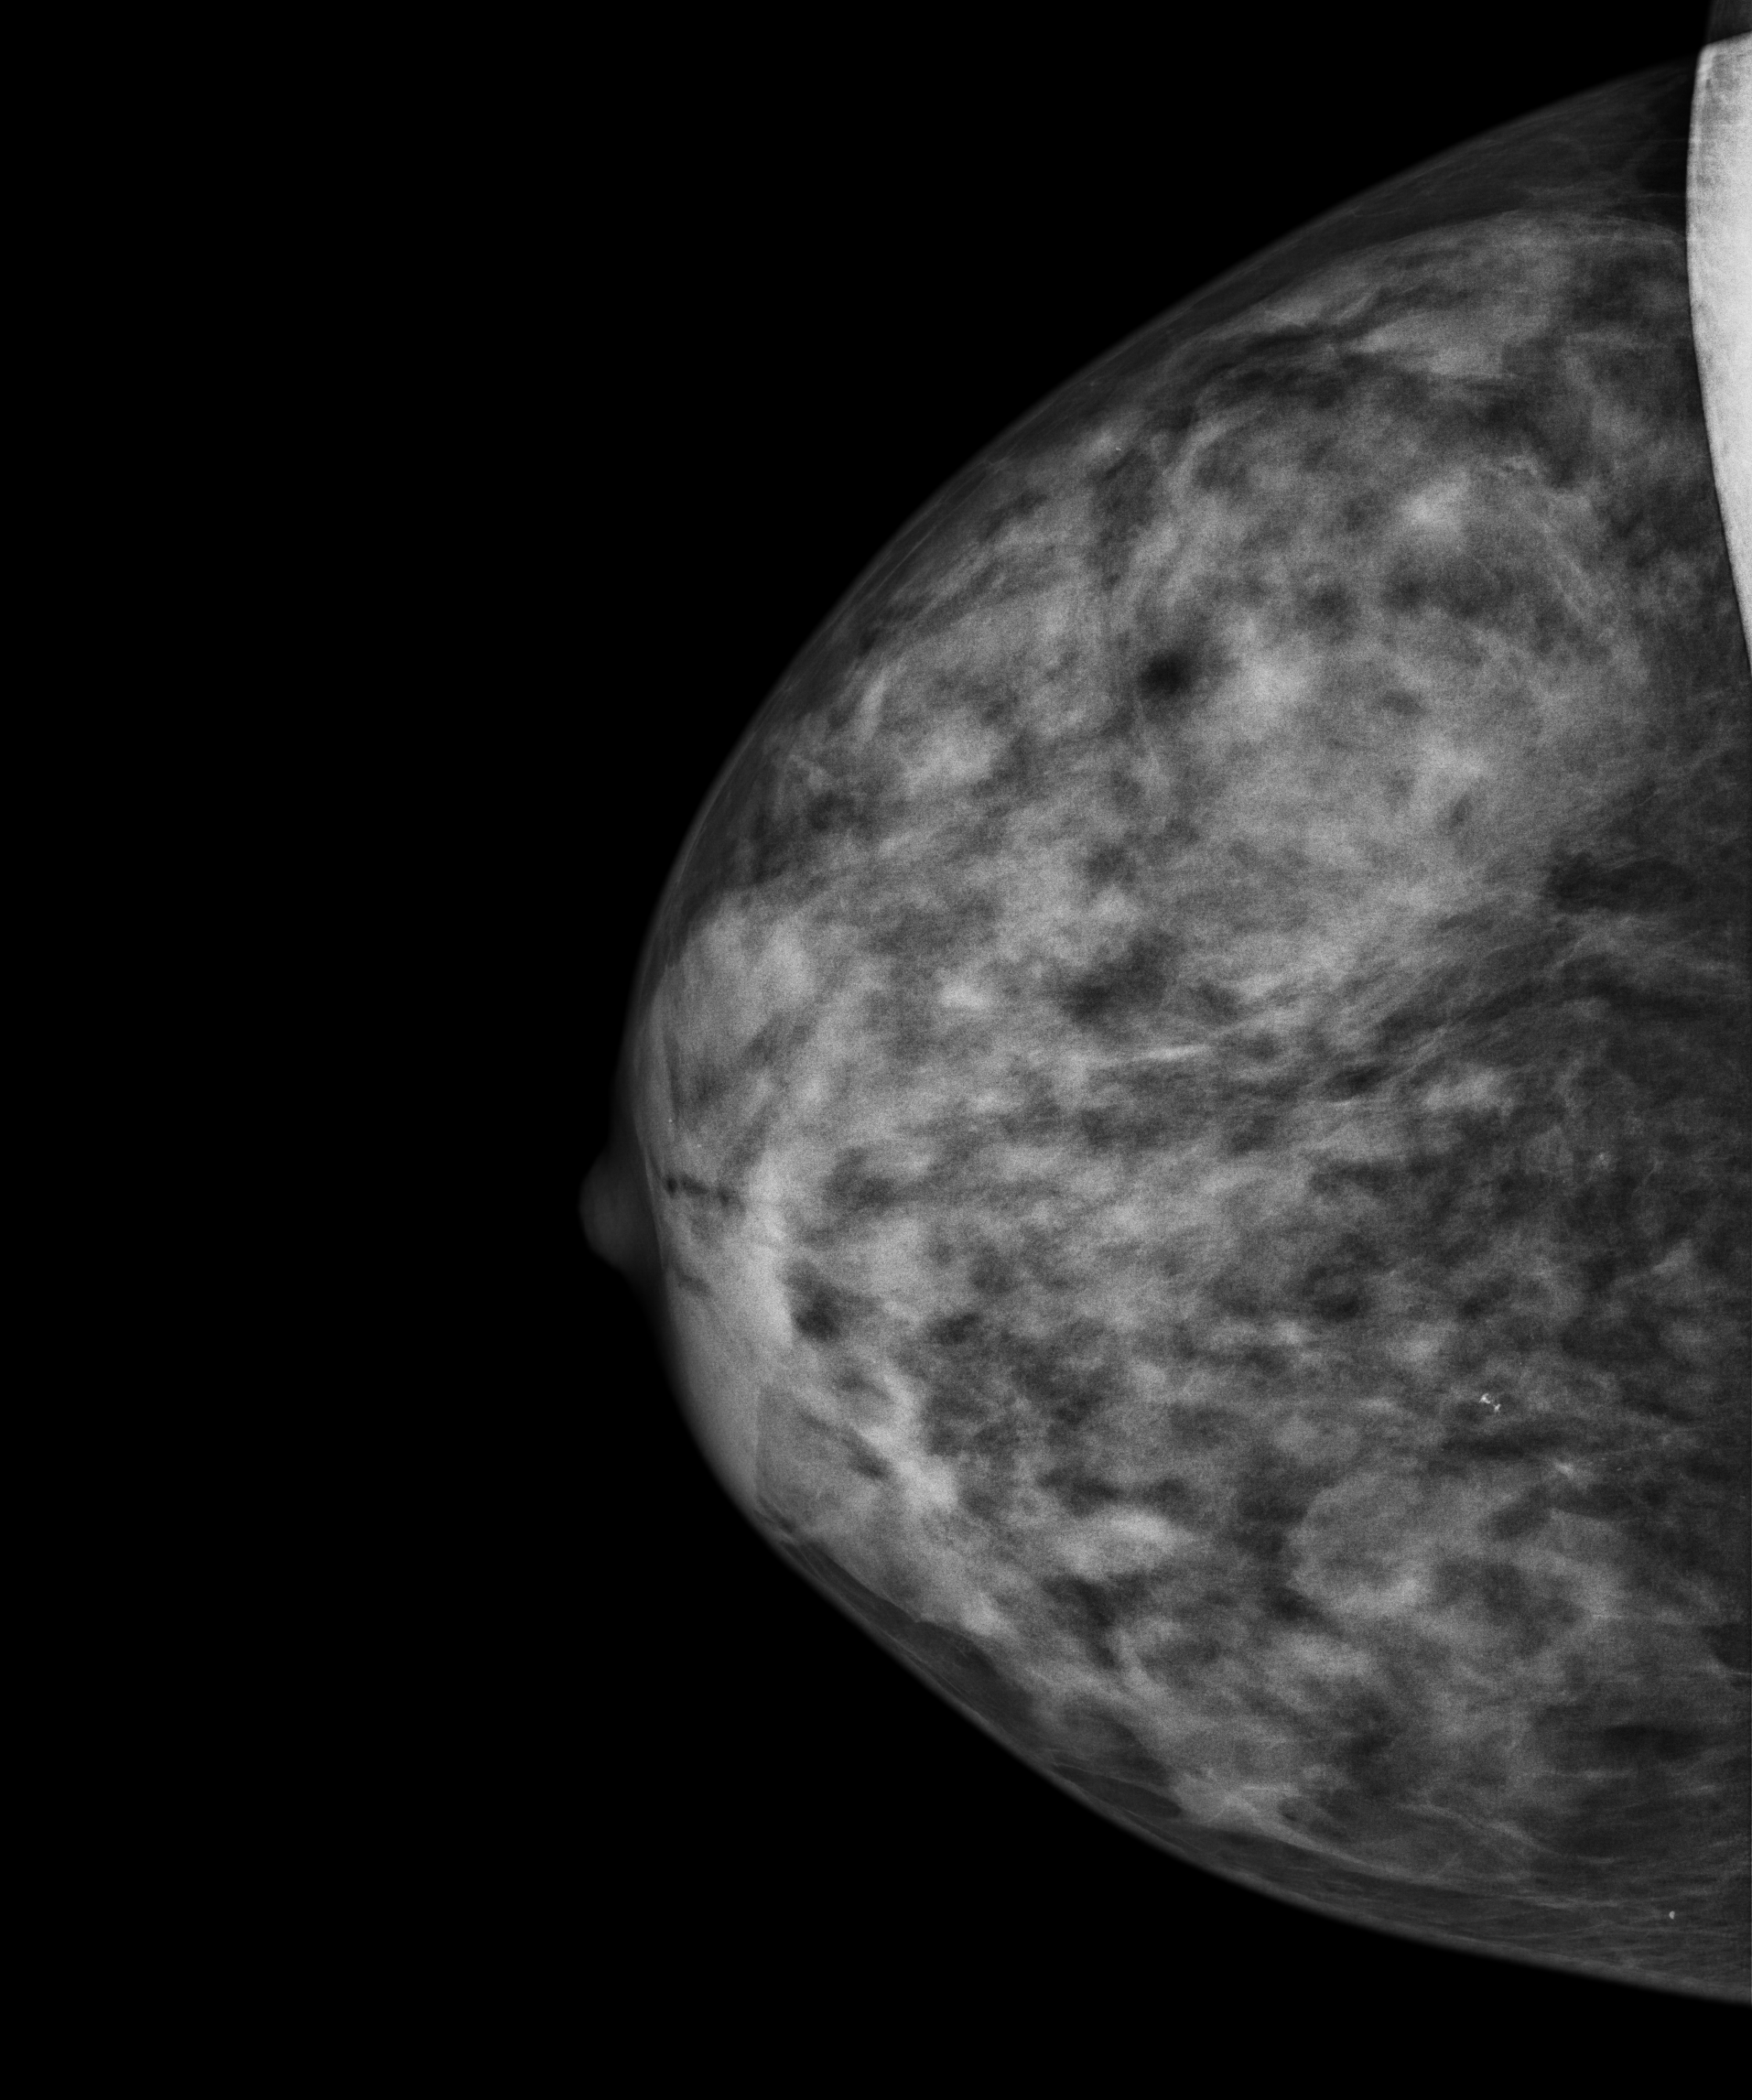
Mammogram, right breast, CC view. 46-year-old patient.
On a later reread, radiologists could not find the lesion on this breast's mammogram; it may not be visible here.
This breast has calcifications, biopsy-confirmed malignant. Molecular subtype: luminal B.